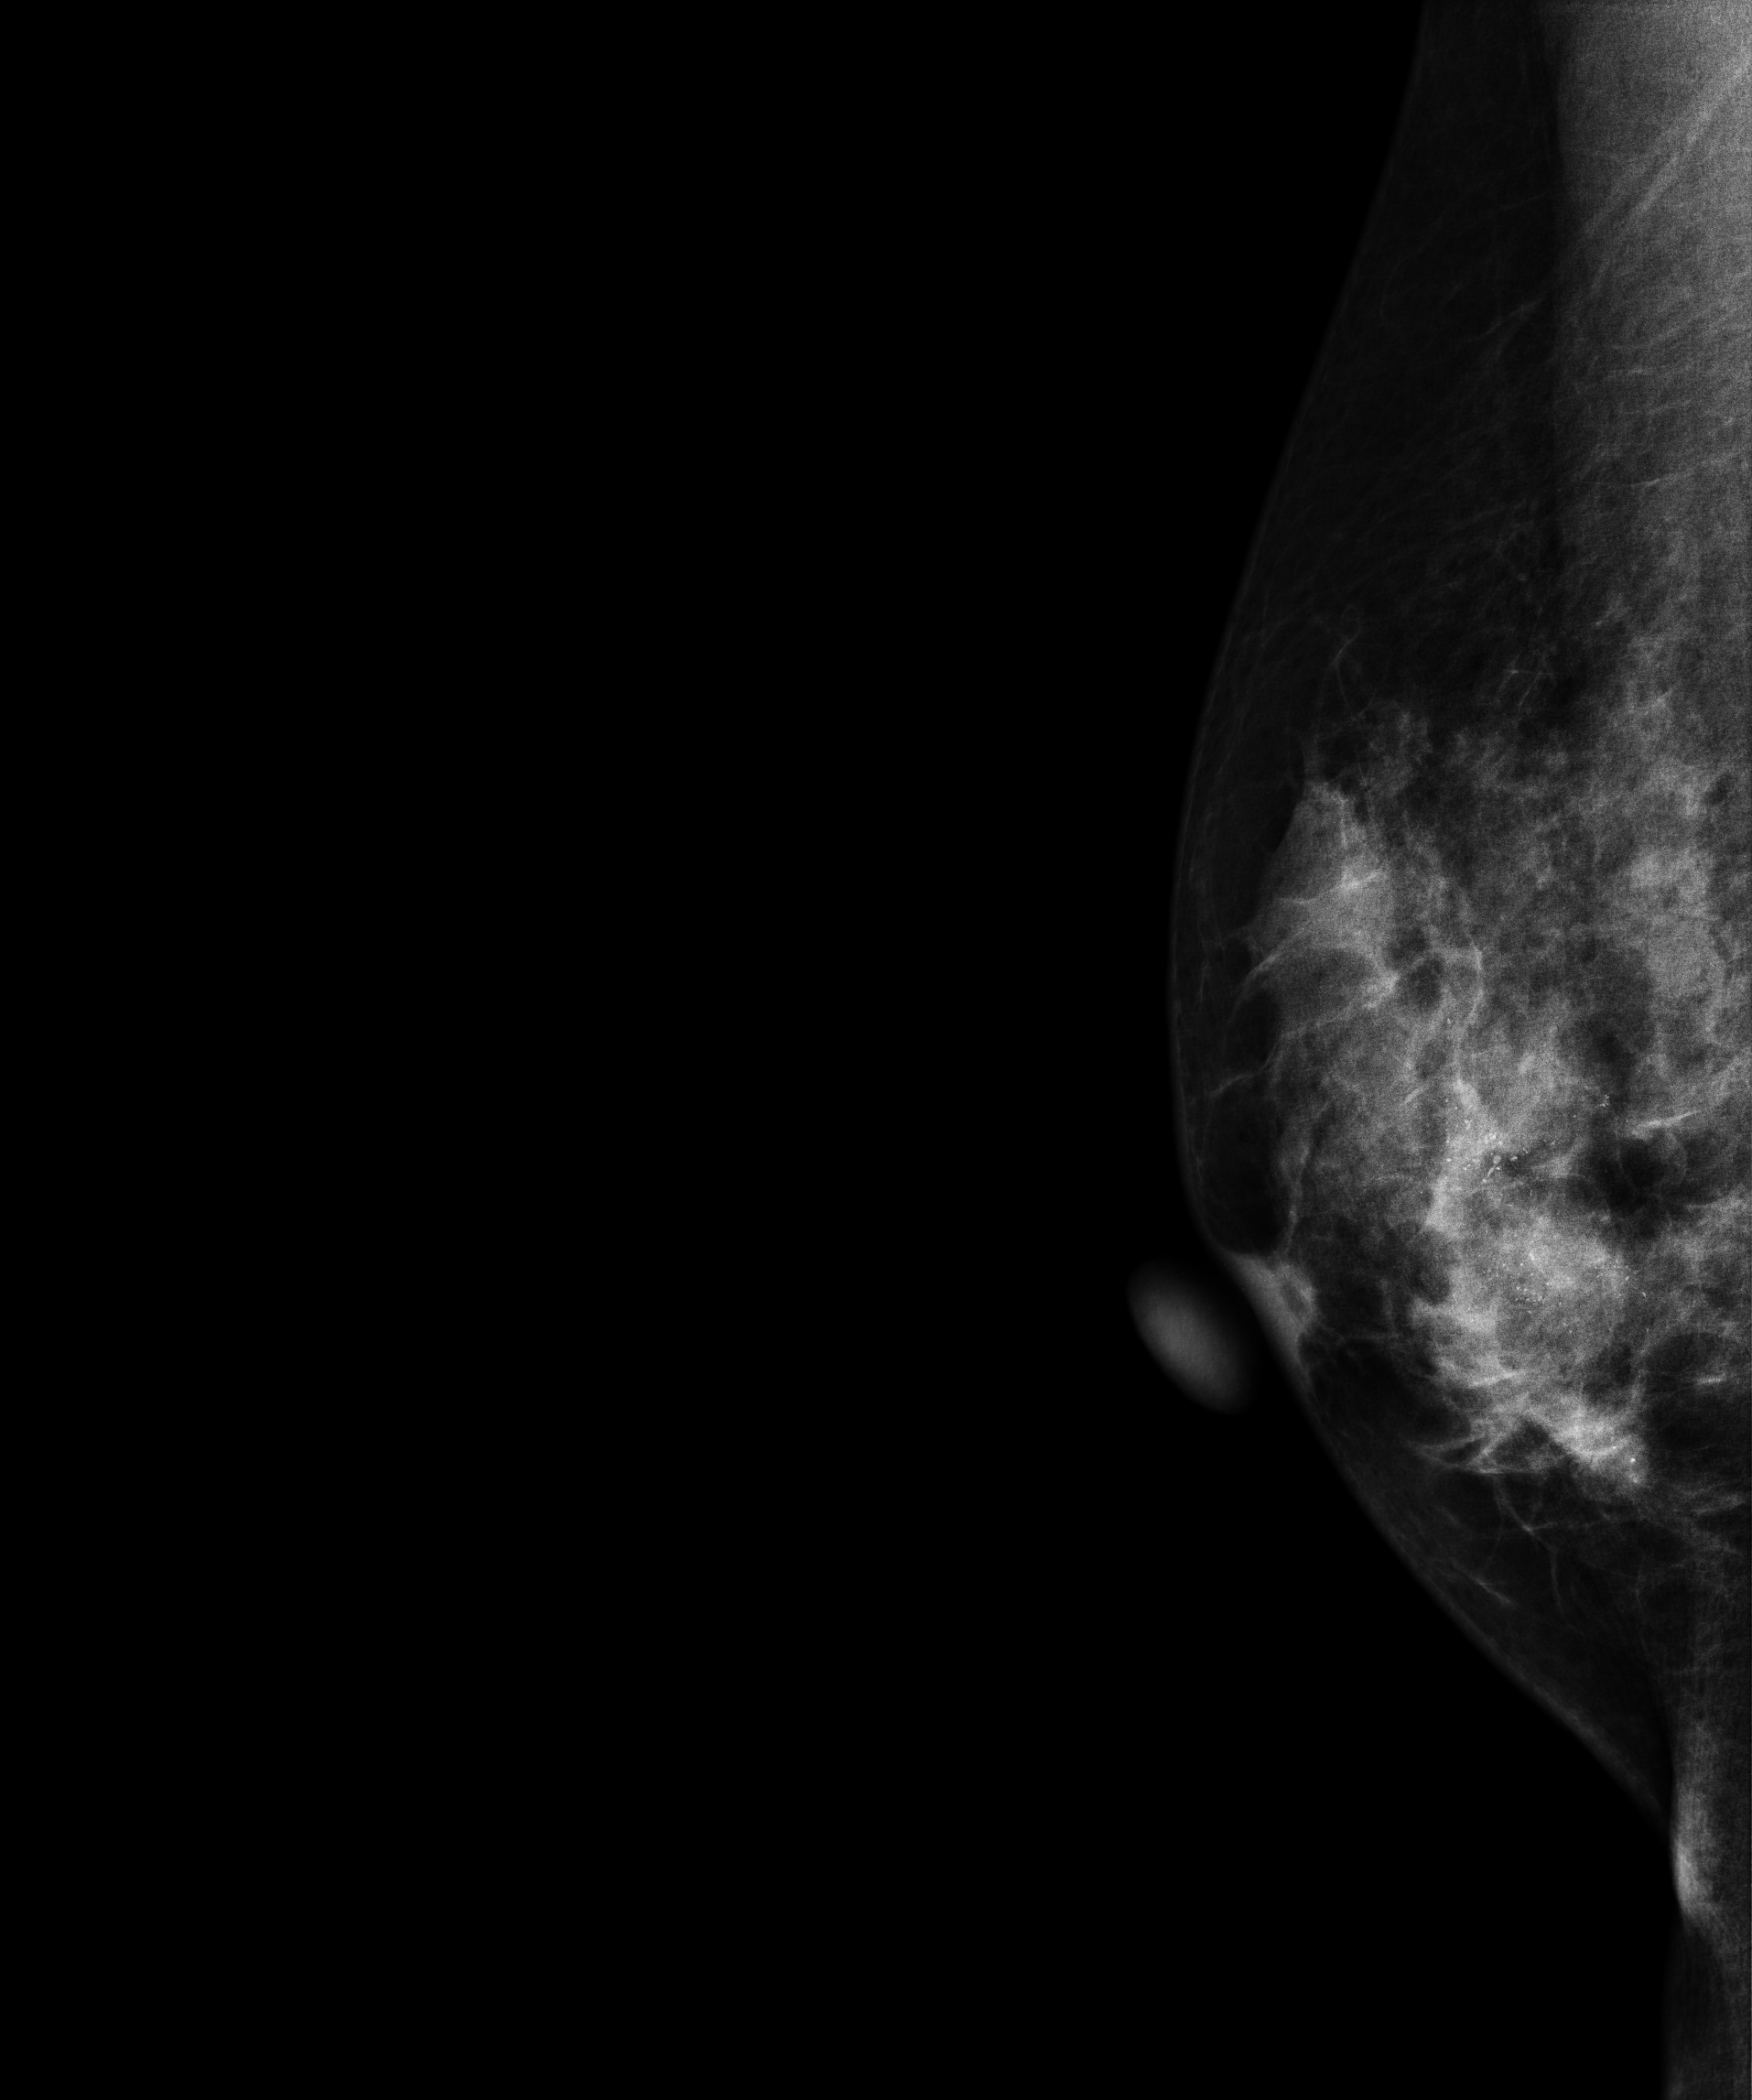
Mammogram, right breast, MLO view. Patient age 53.
This breast has a mass and calcifications, histologically confirmed malignant.